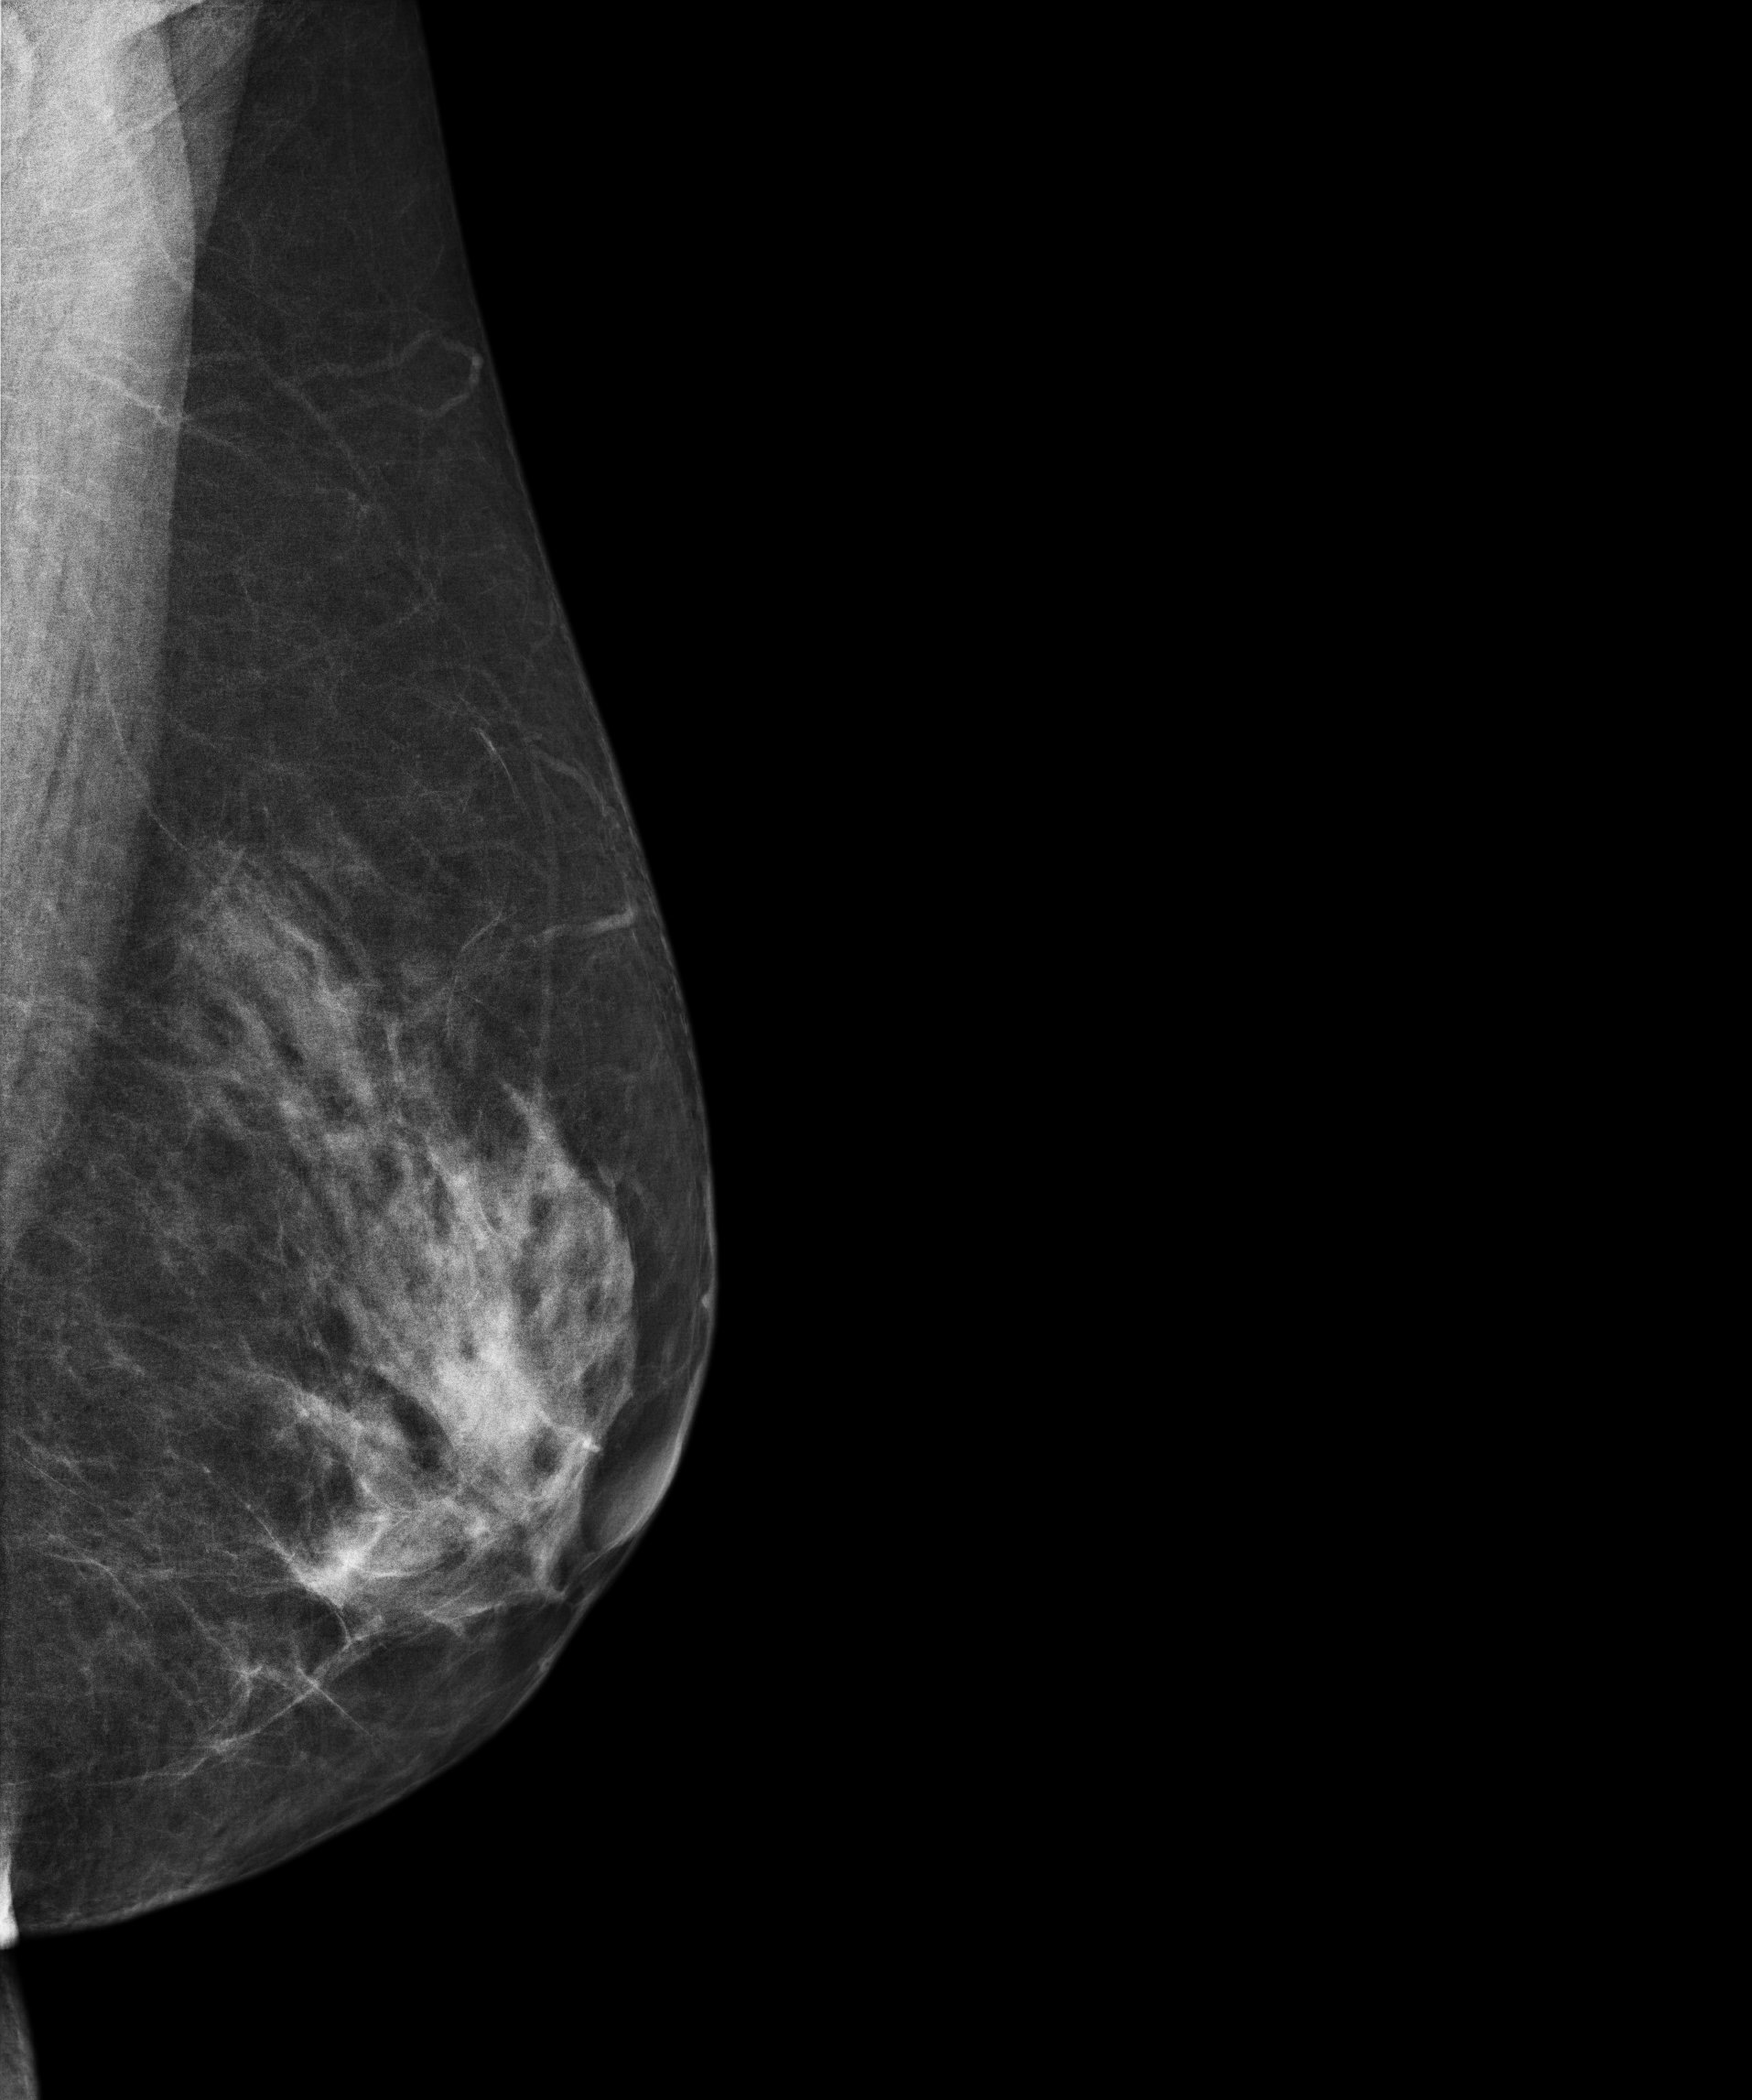
Left-breast mammogram, medio-lateral oblique. 64 y/o patient.
Contralateral breast — no documented abnormality on this side.